Right-breast mammogram, CC. 39 y/o patient.
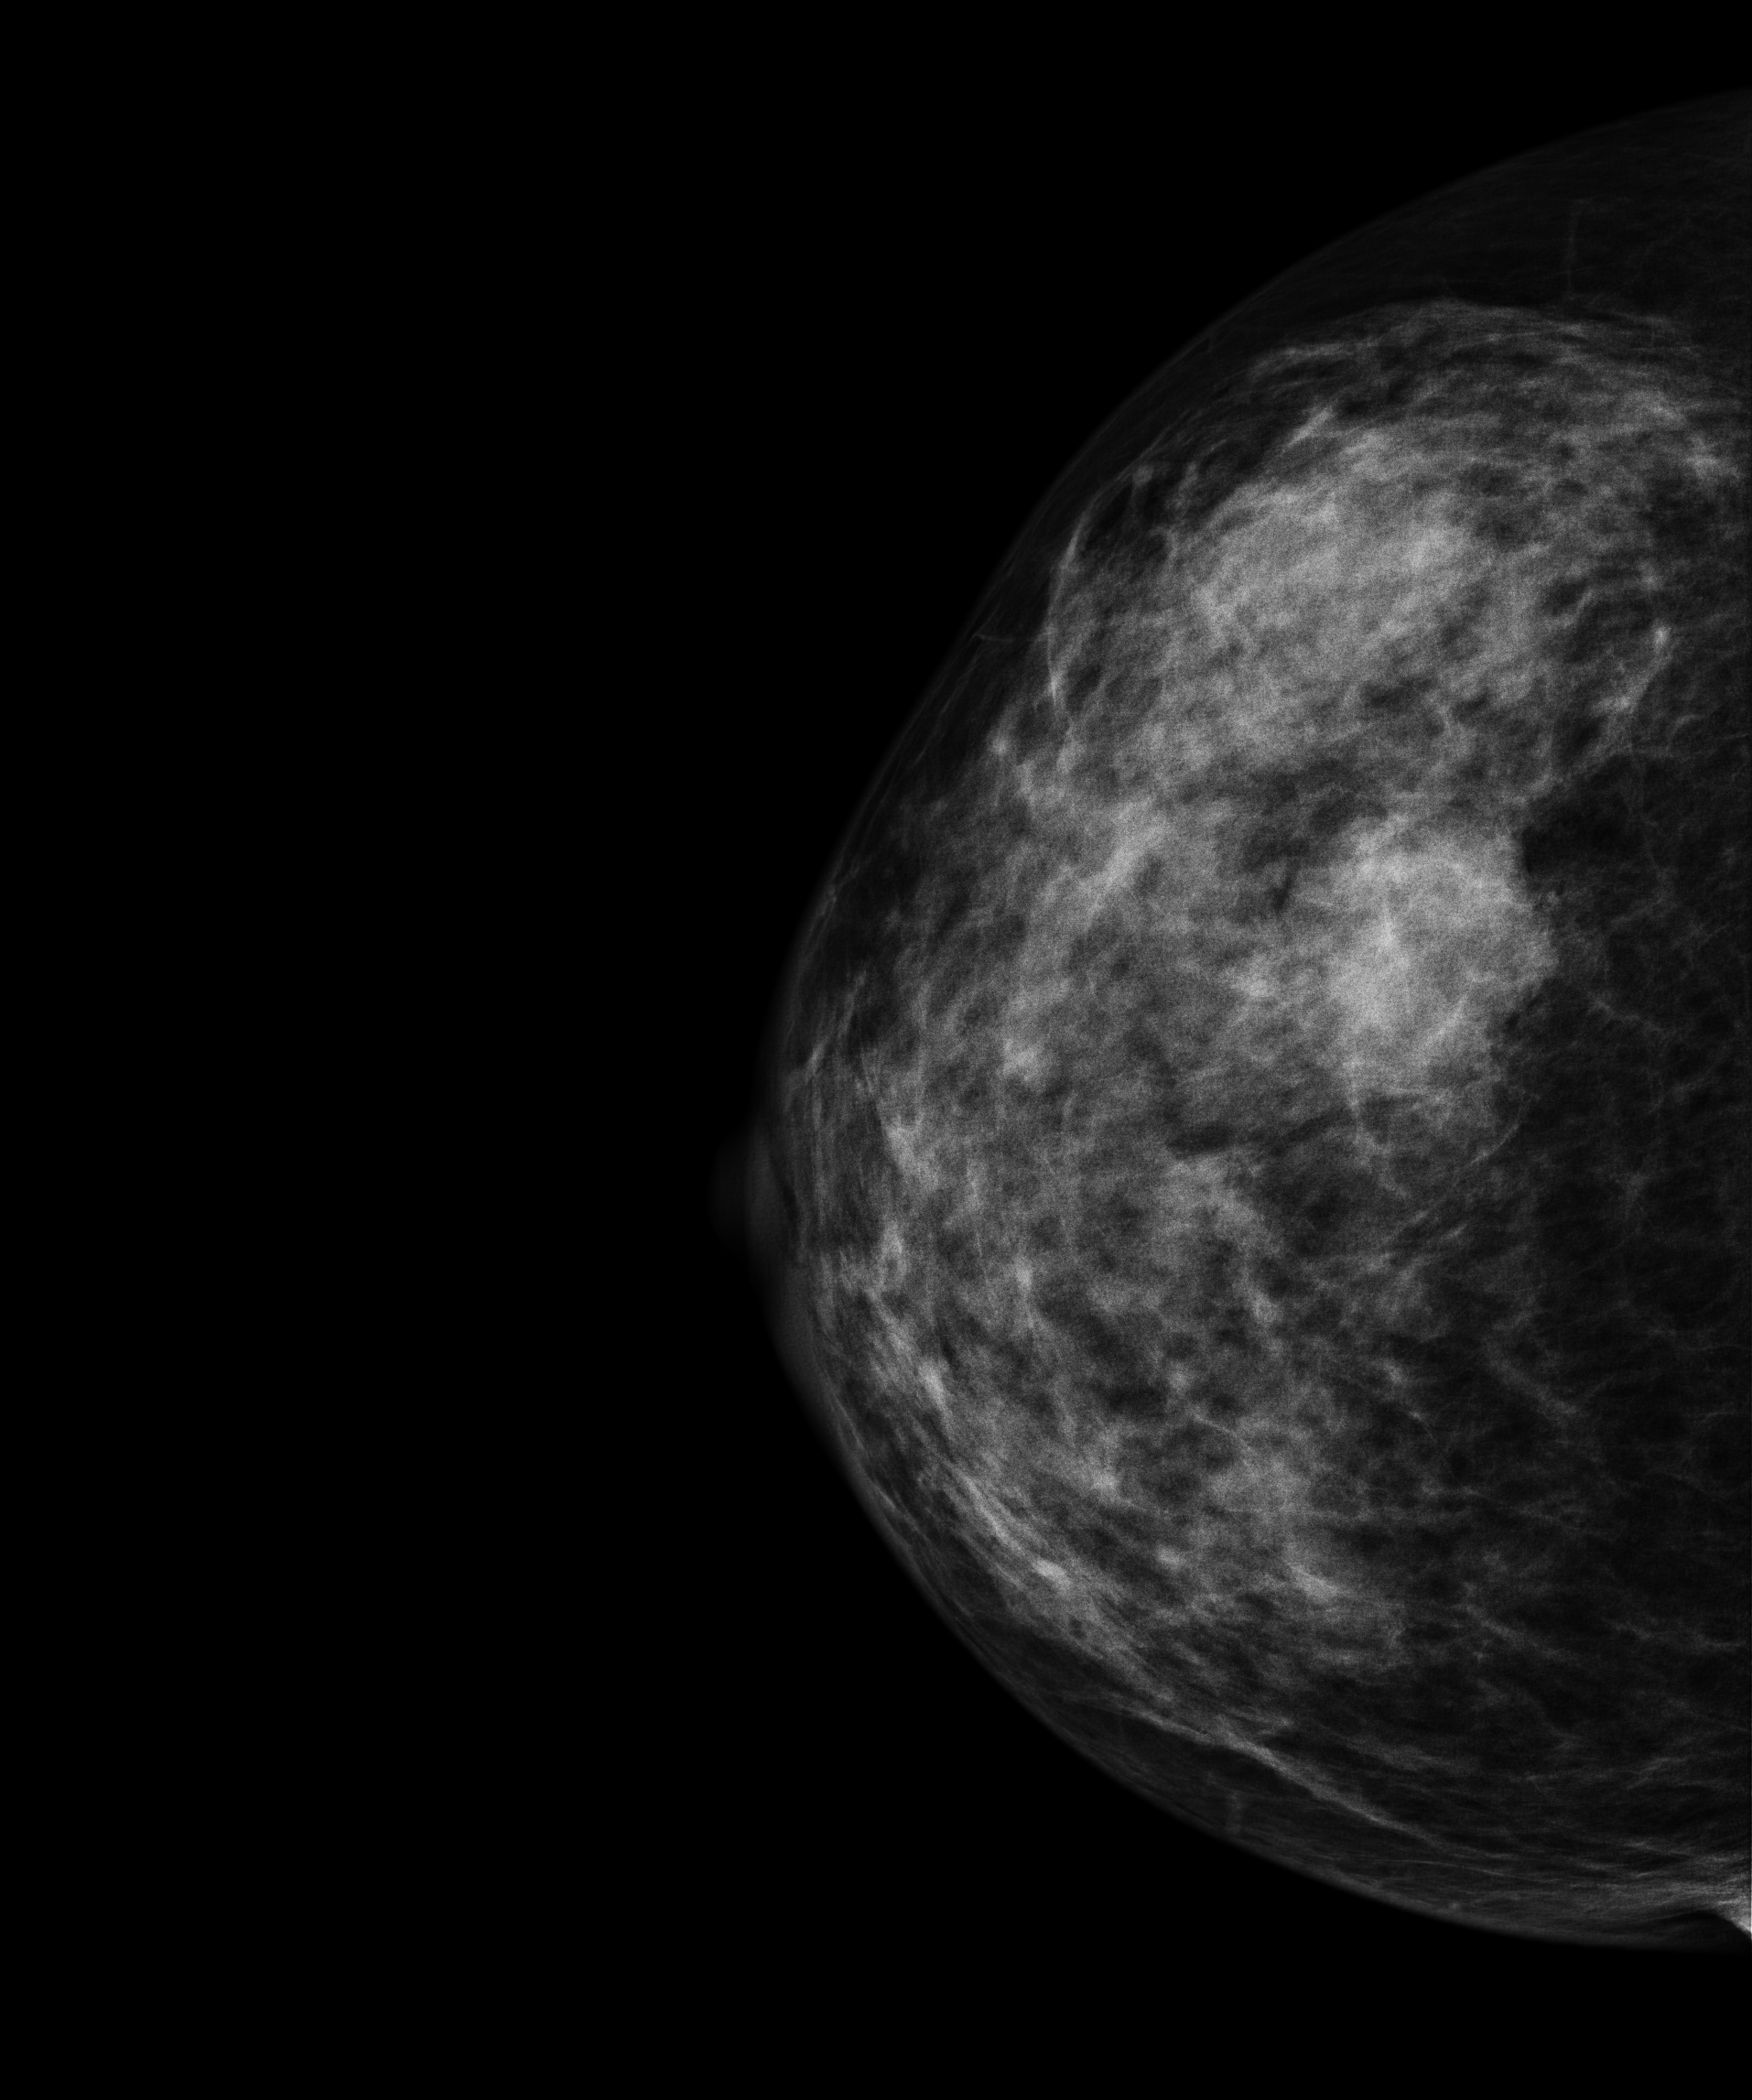
This breast has a mass, biopsy-confirmed malignant.